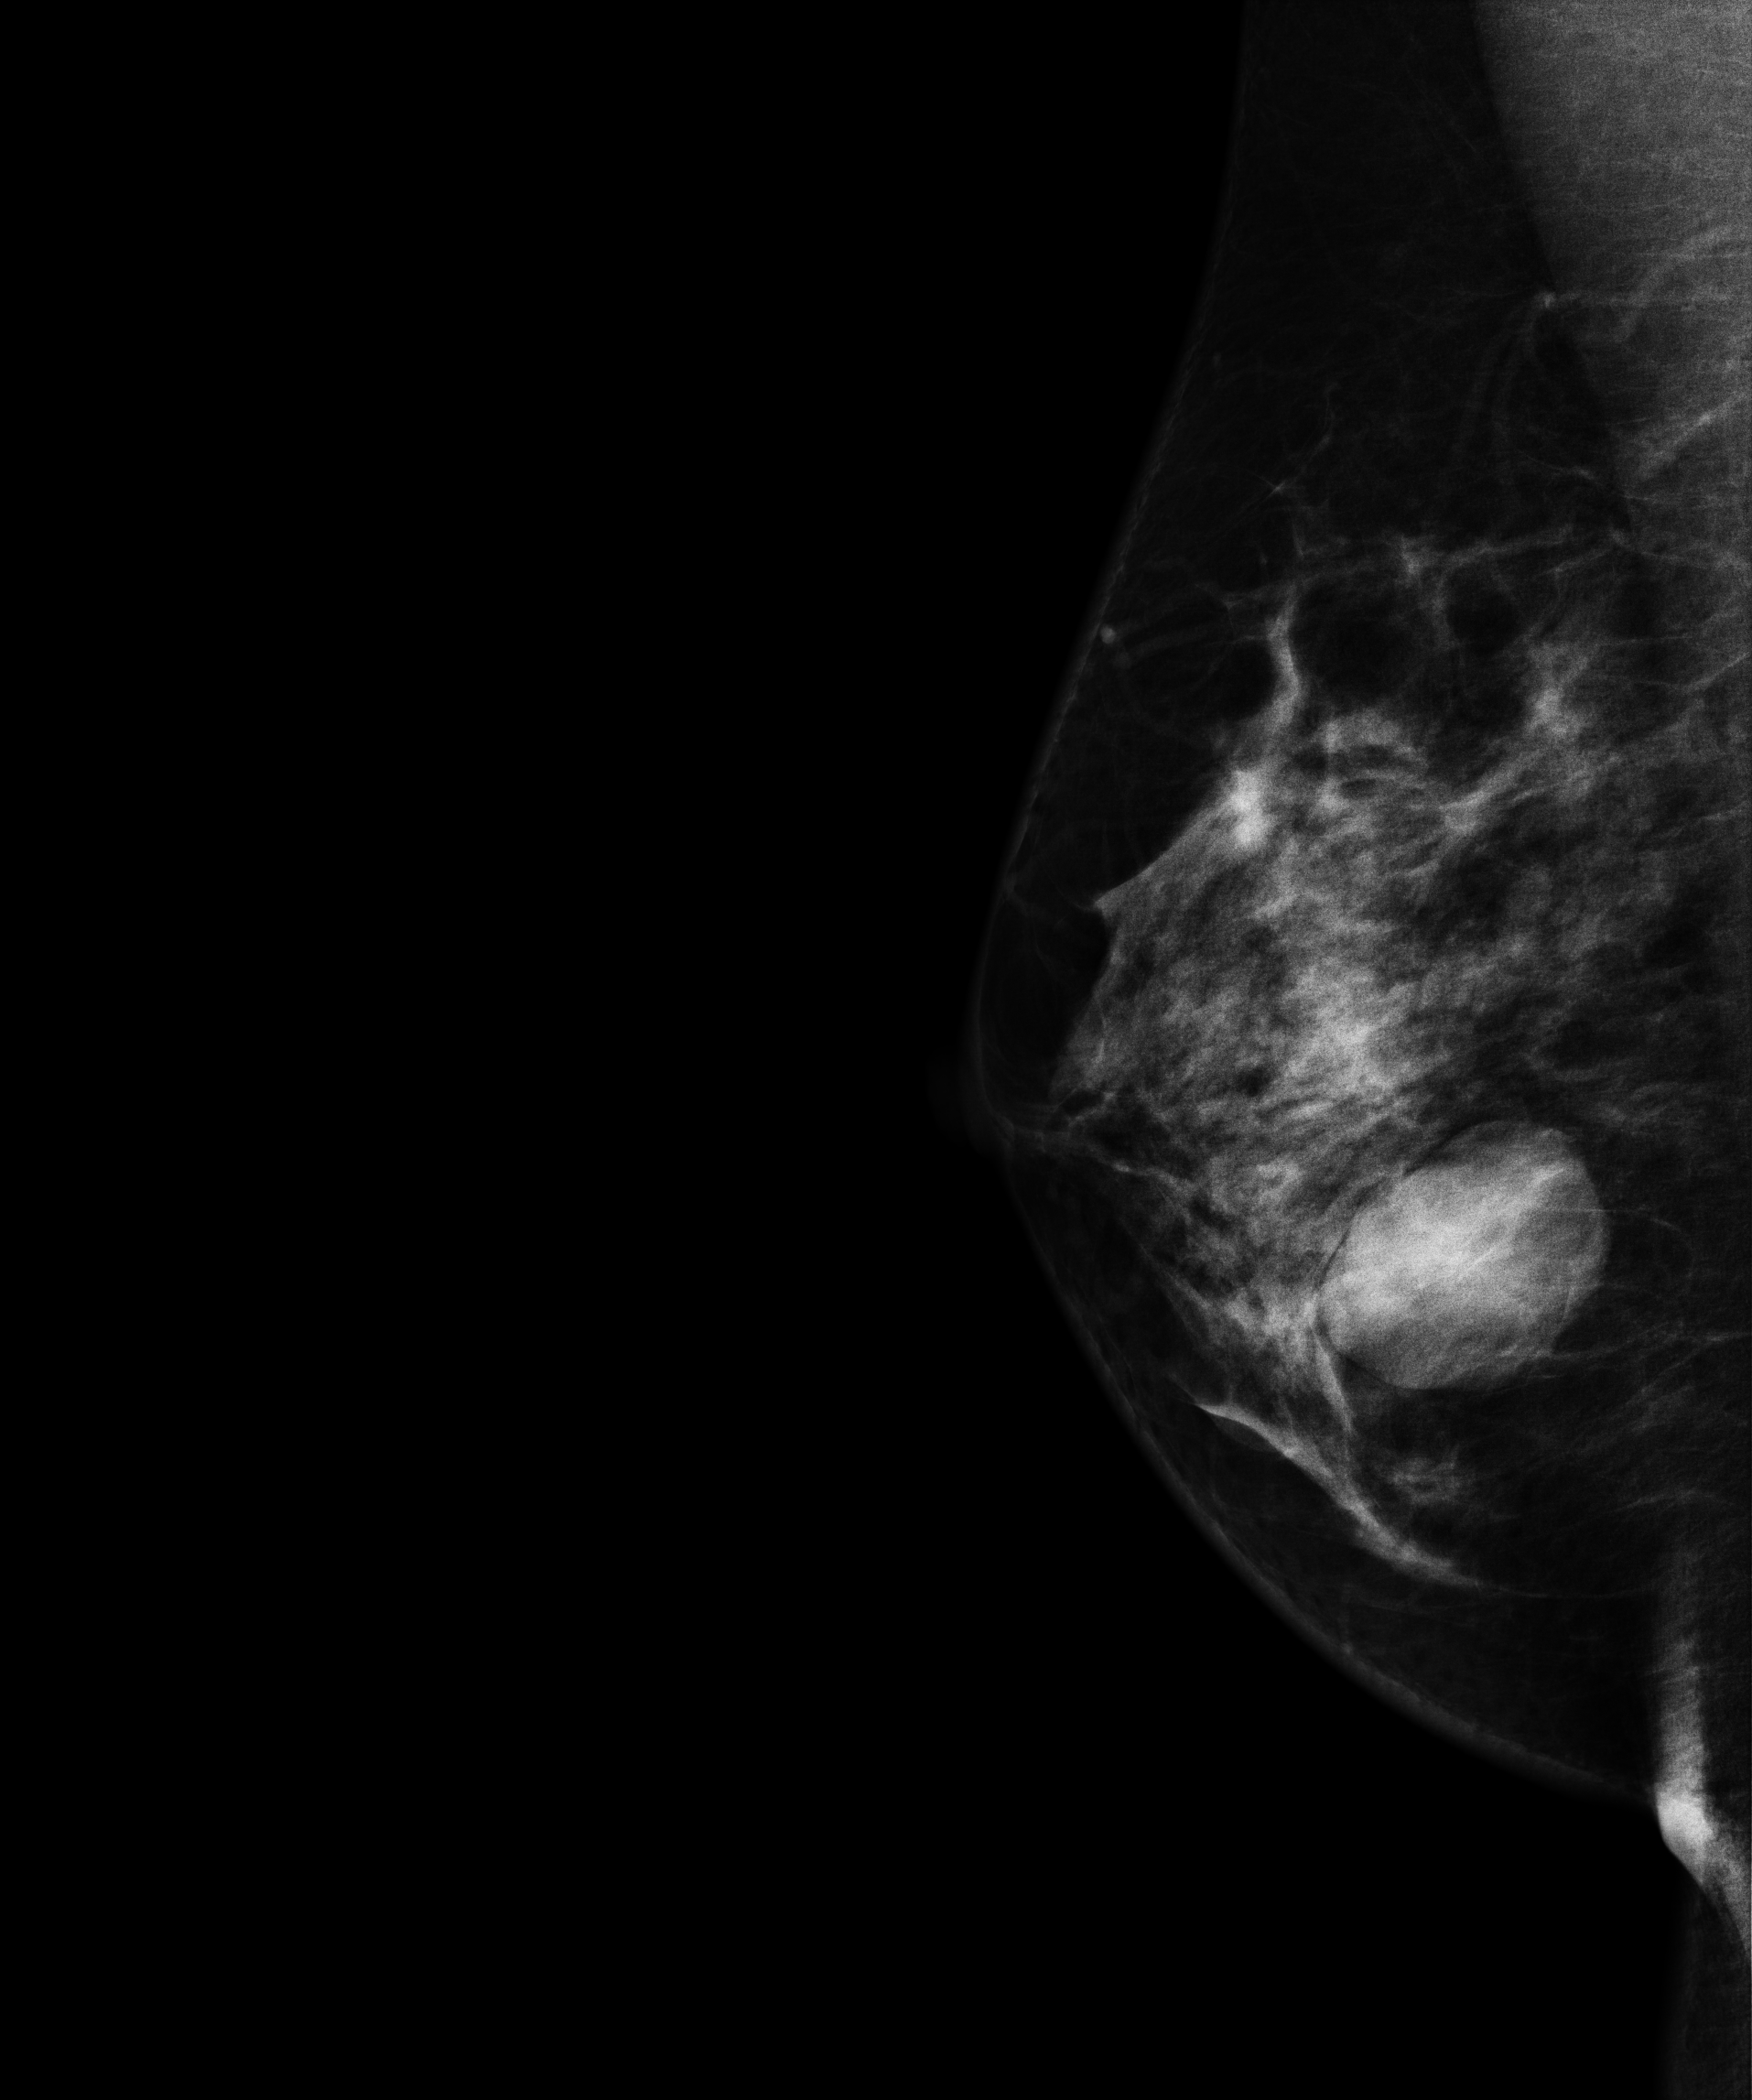
Digital mammography. Right breast, MLO projection. 46-year-old patient.
This breast has a mass, biopsy-proven benign.